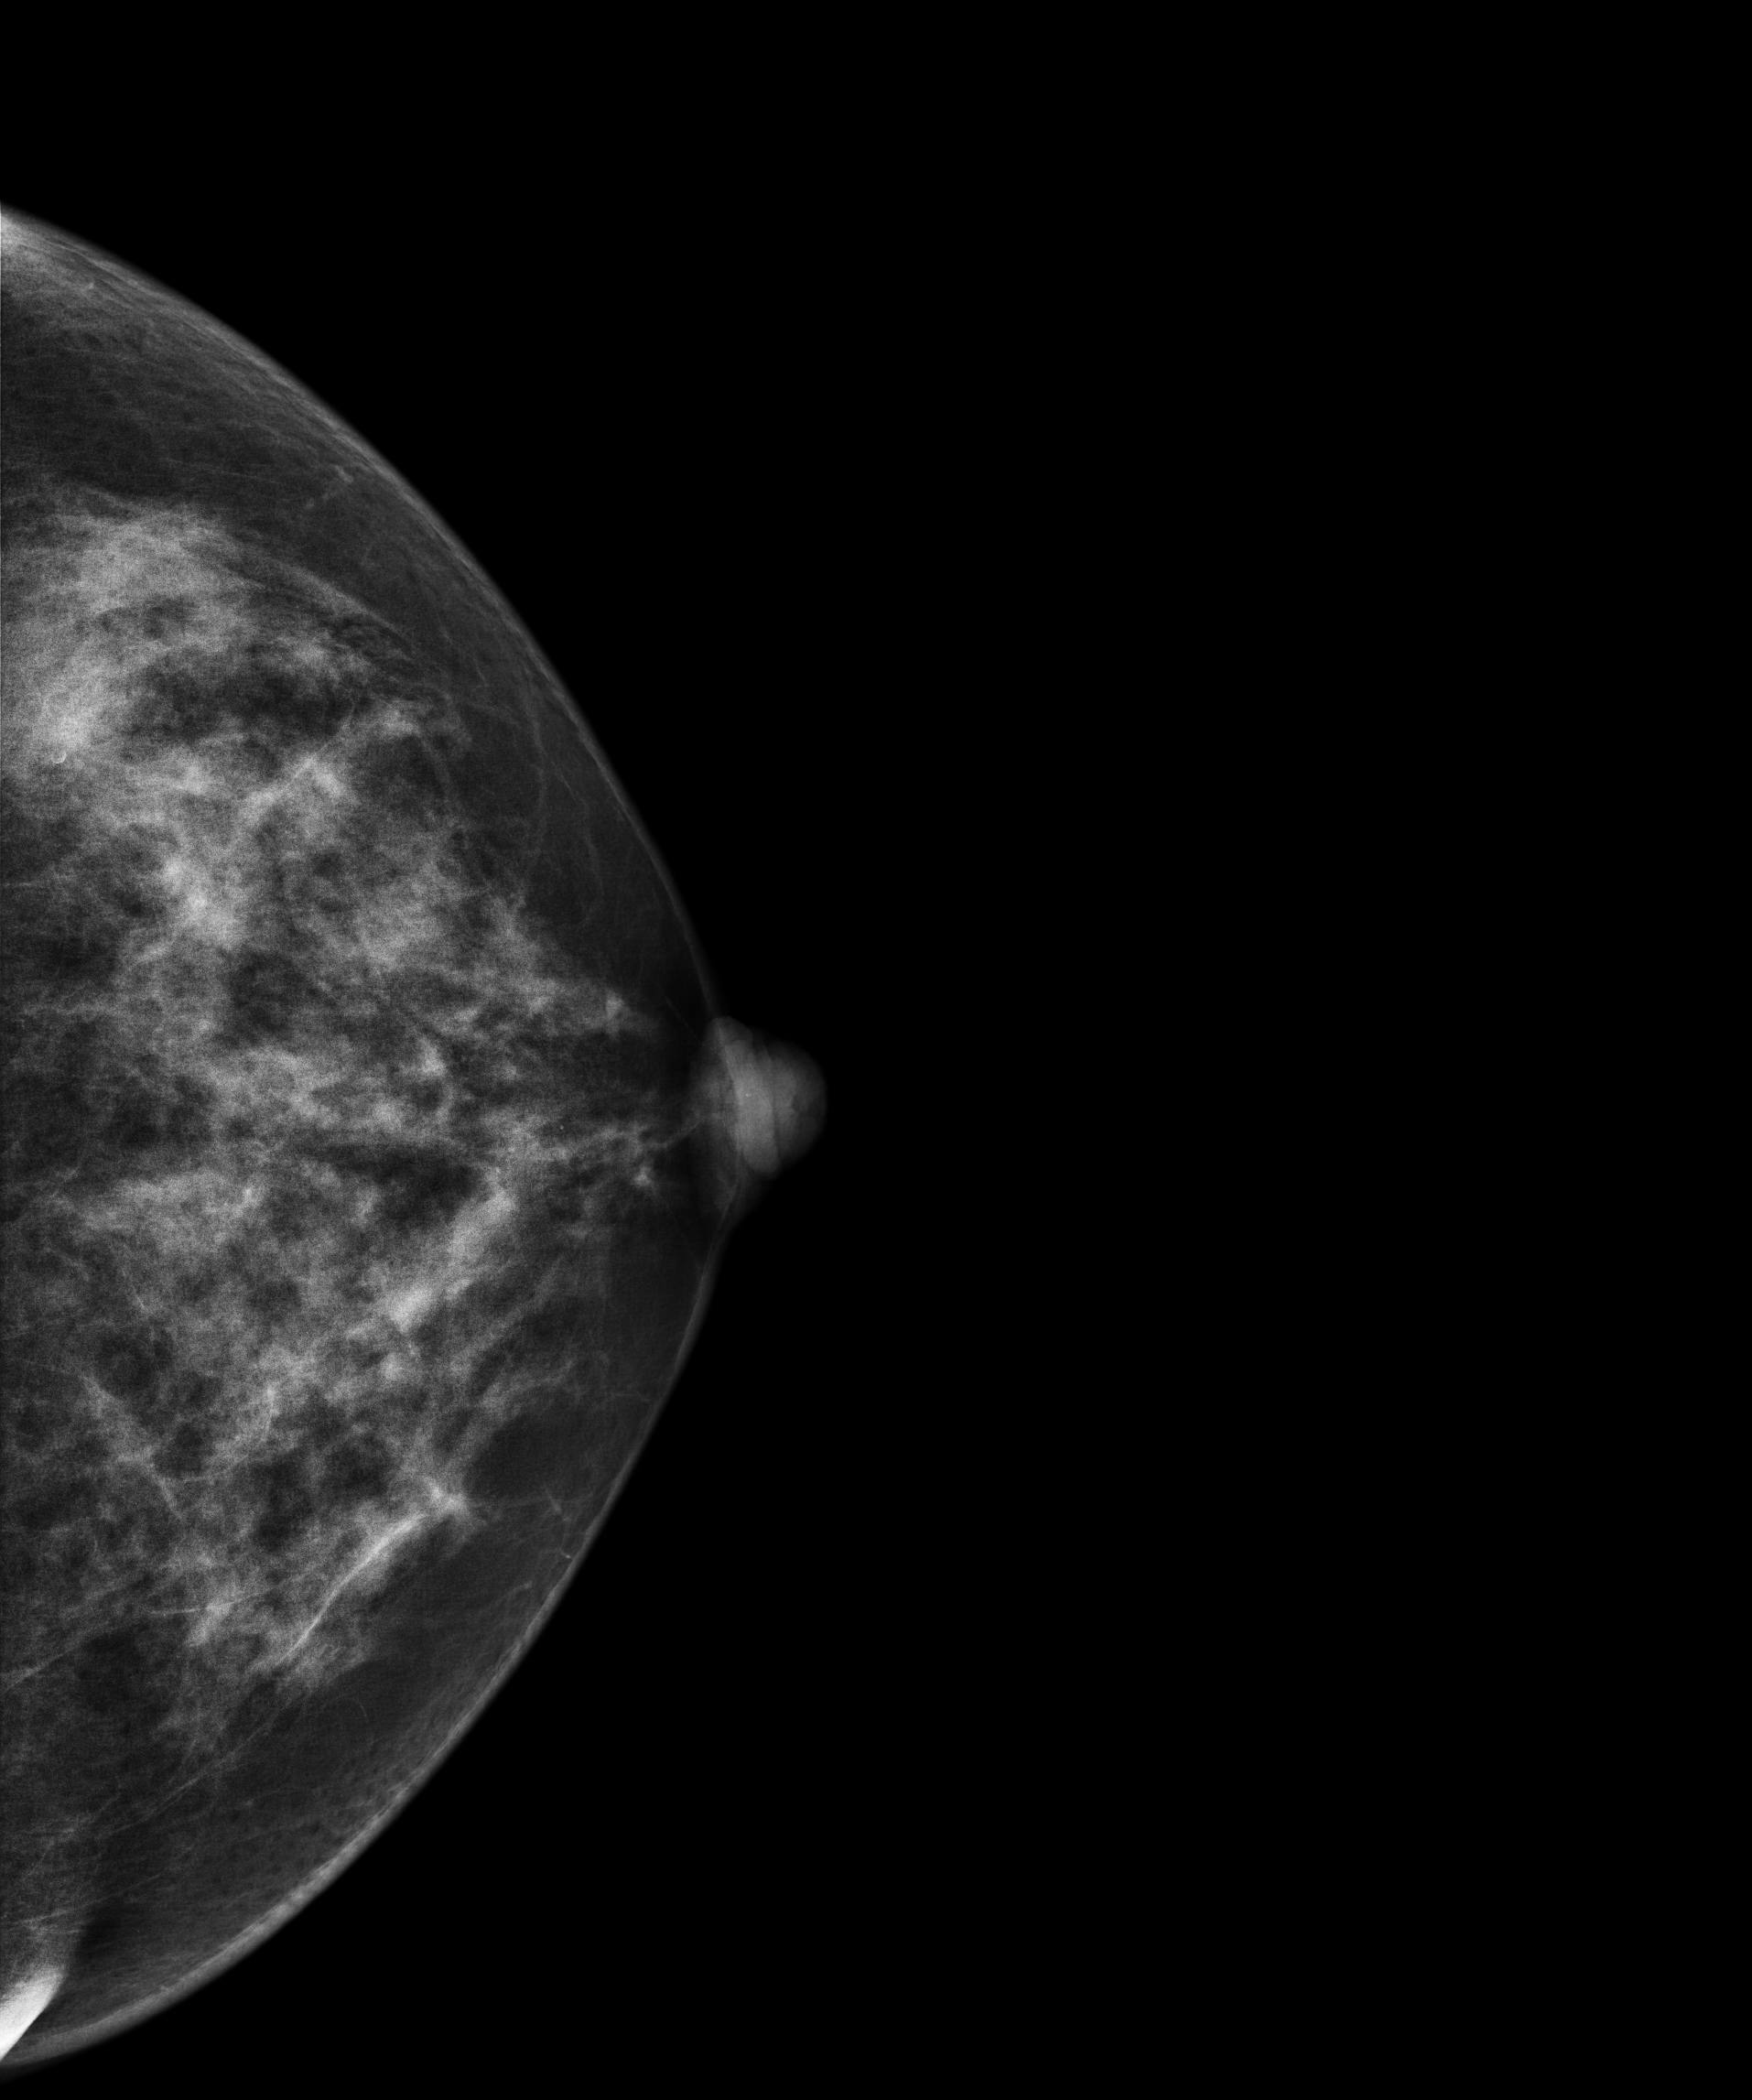
Digital mammography. Left breast, cranio-caudal projection. 45-year-old patient.
Contralateral breast — no documented abnormality on this side.